Digital mammography. Right breast, cranio-caudal projection. 46 y/o patient.
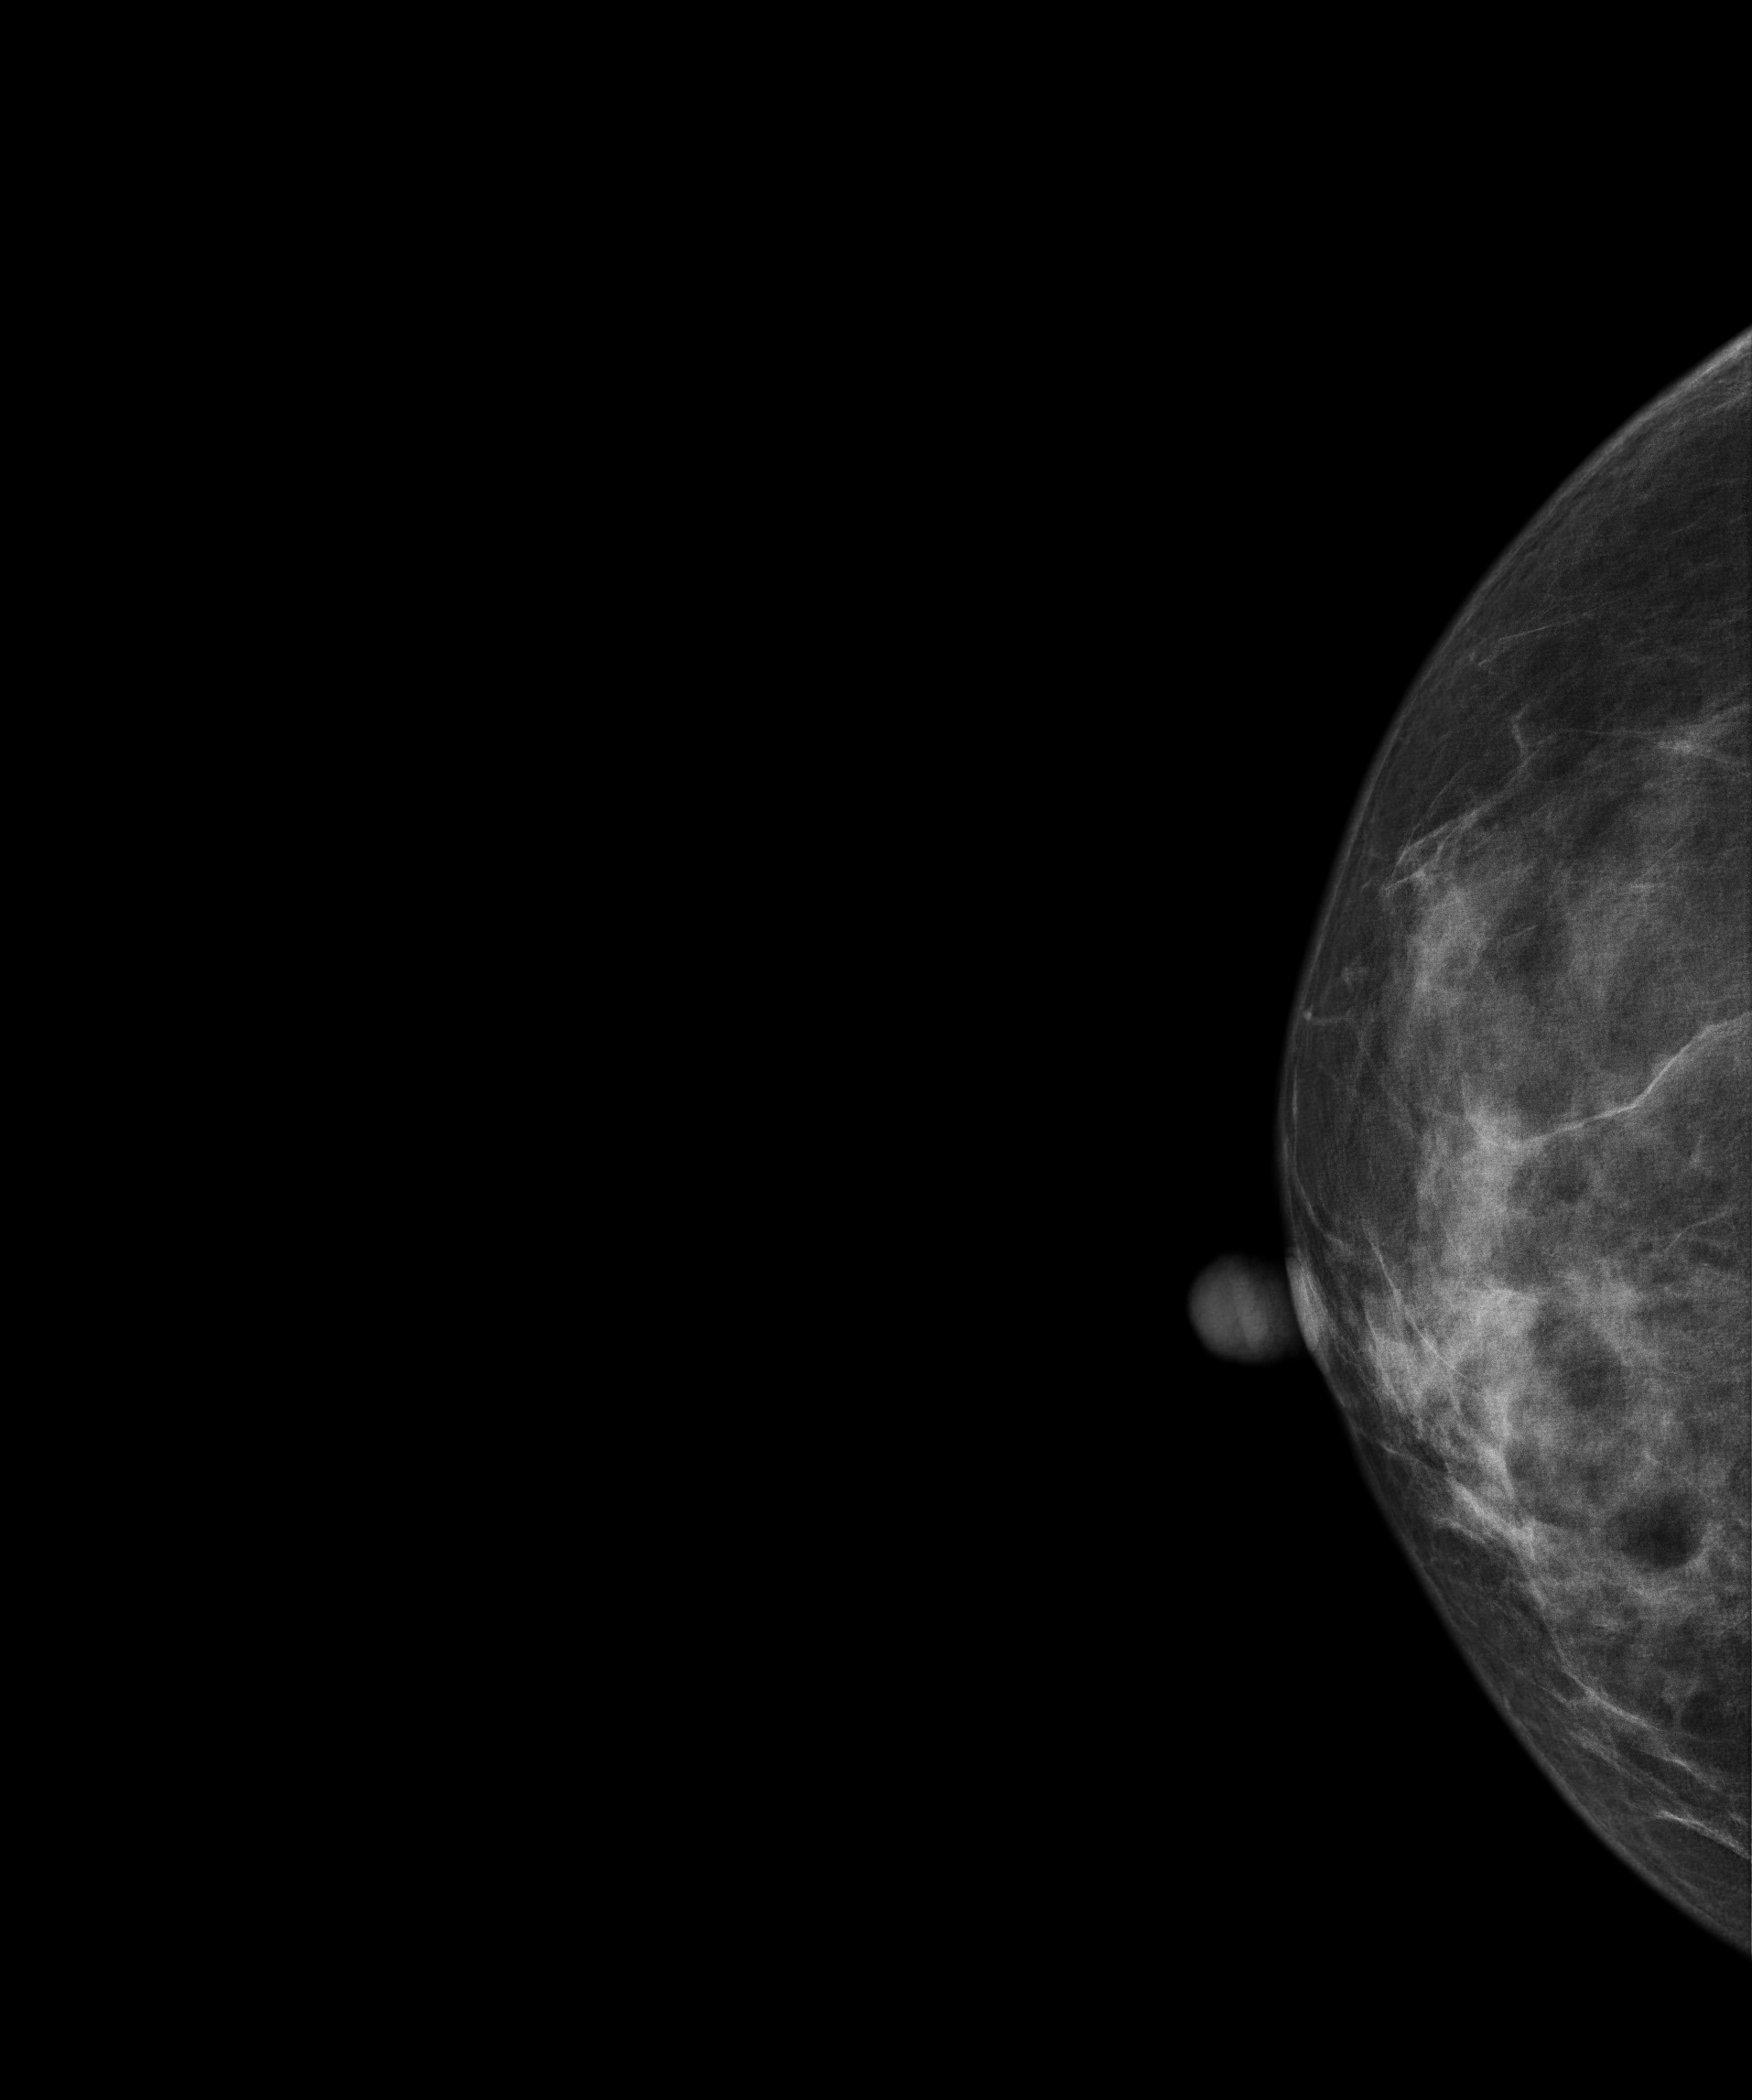
This breast has calcifications, histologically confirmed benign.